Digital mammography. Left breast, cranio-caudal projection. 62 y/o patient.
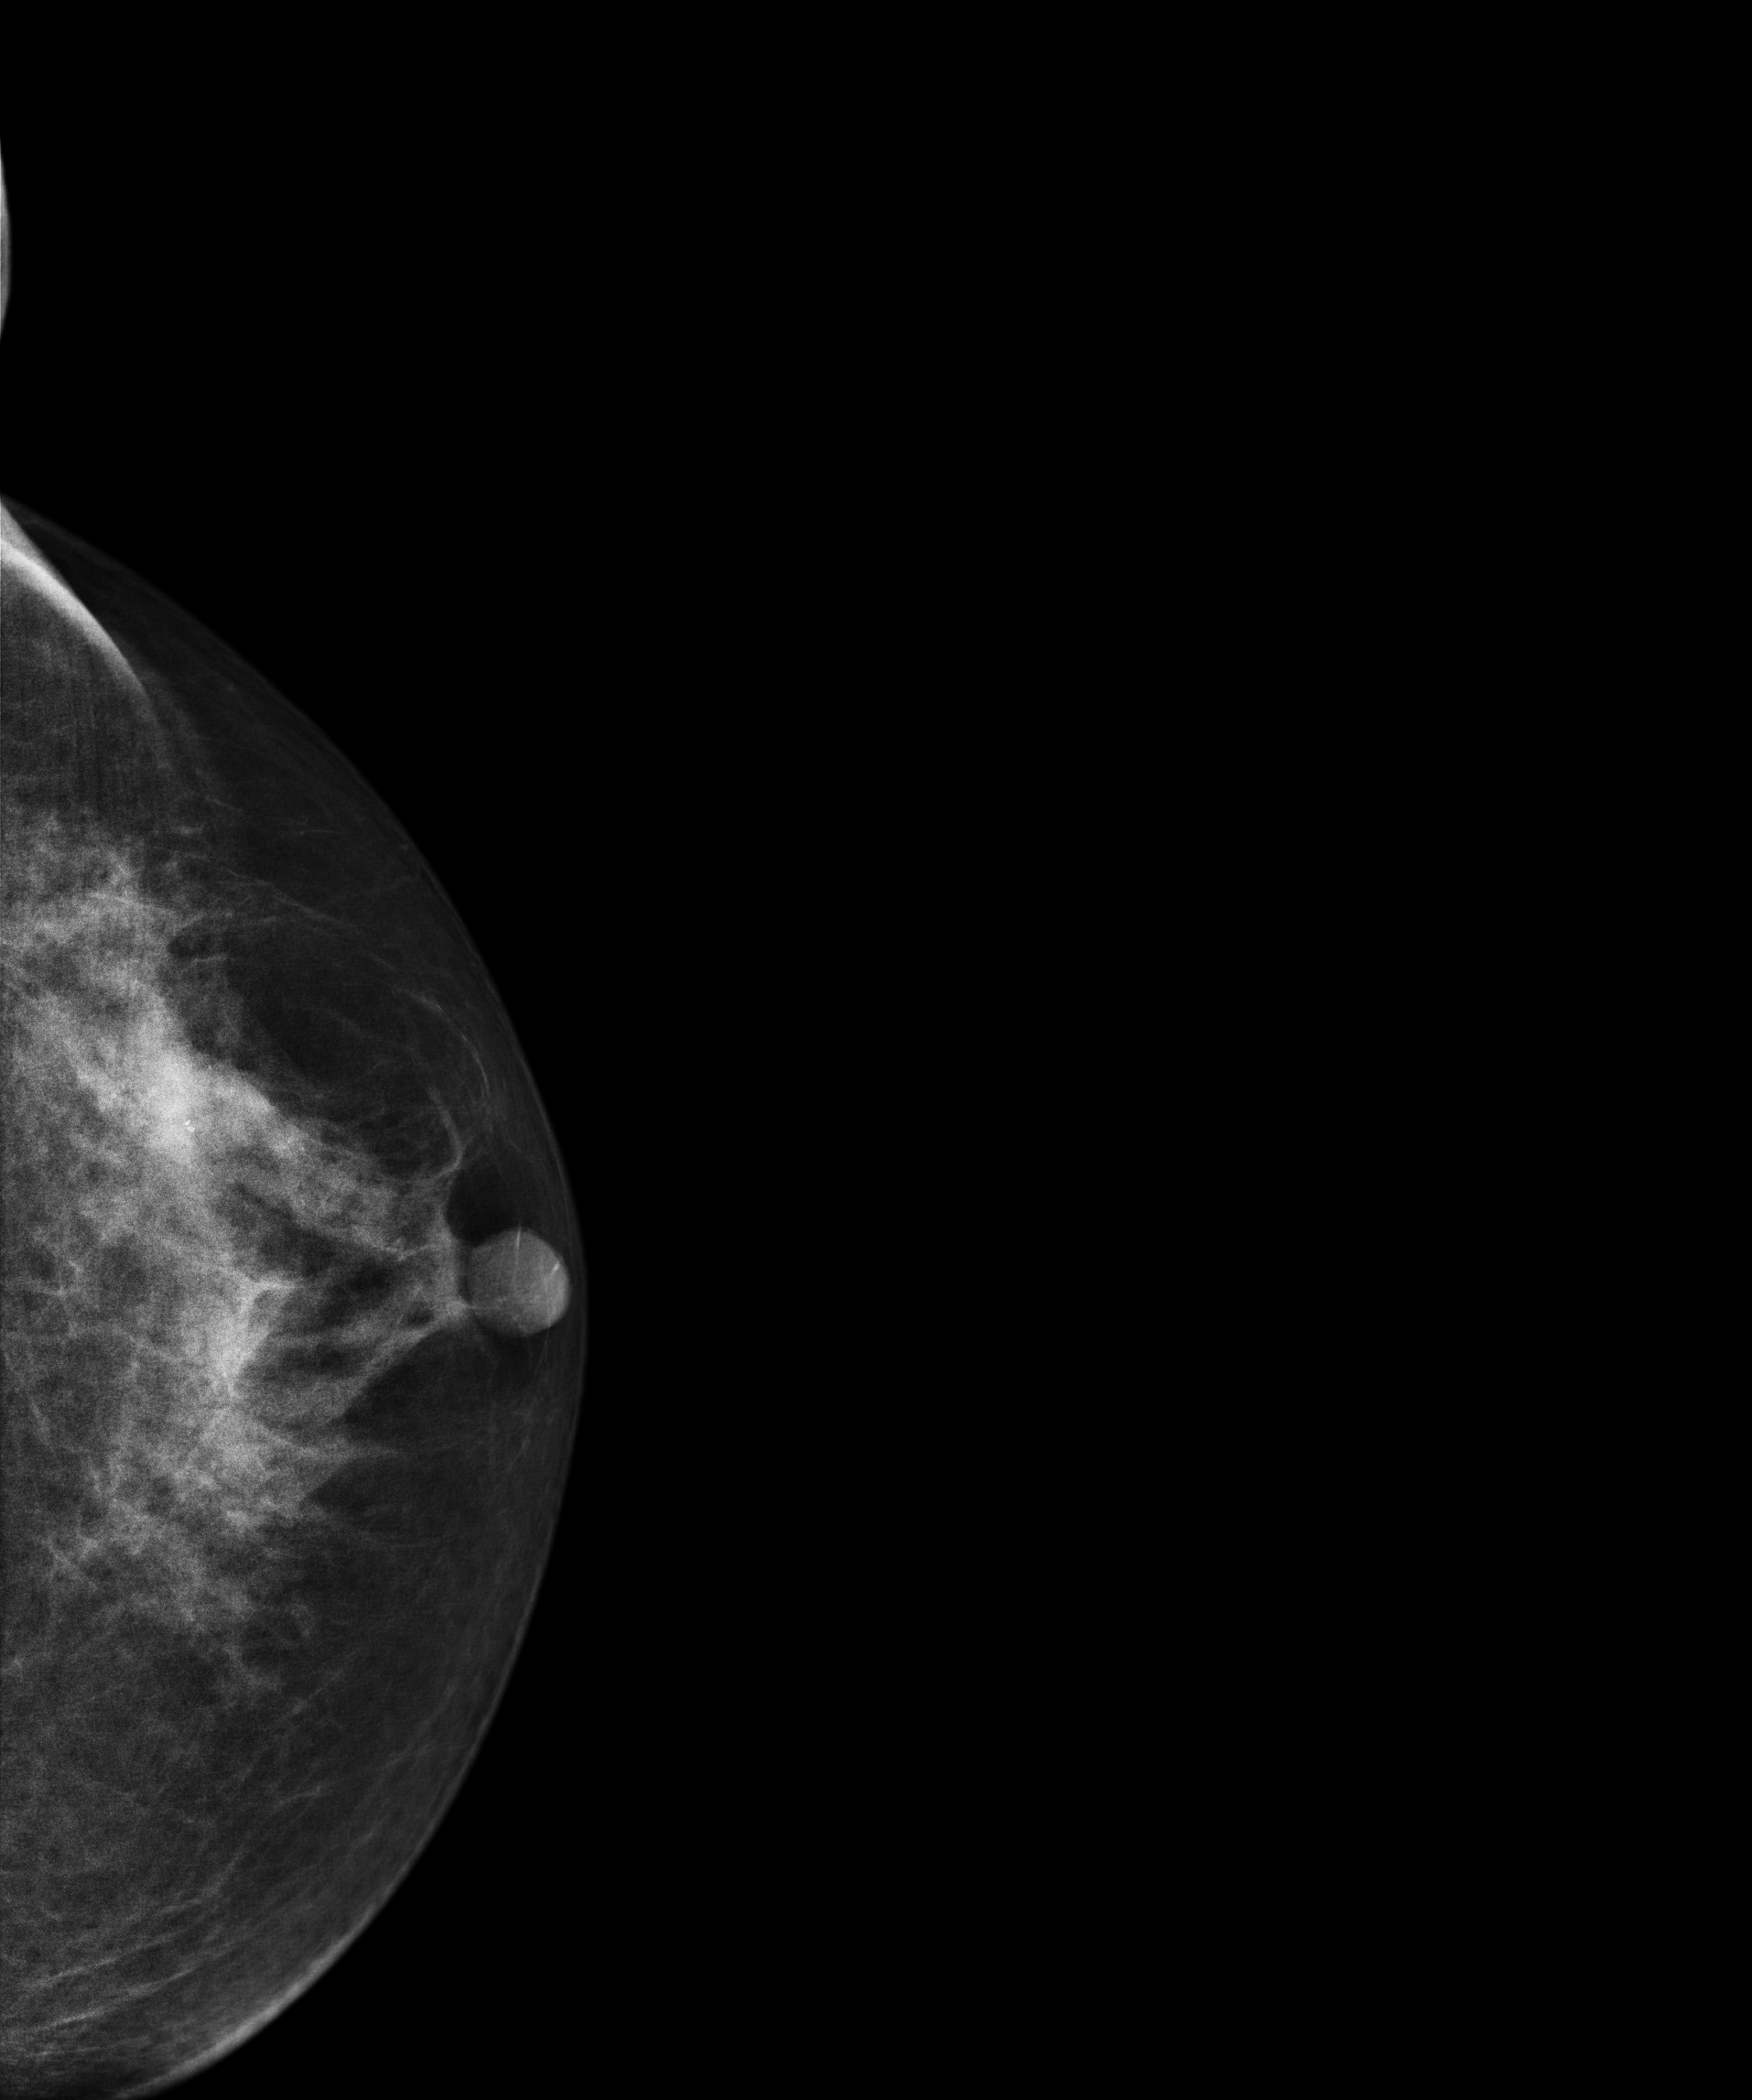
This breast has a mass and calcifications, biopsy-proven malignant. Molecular subtype: HER2-enriched.